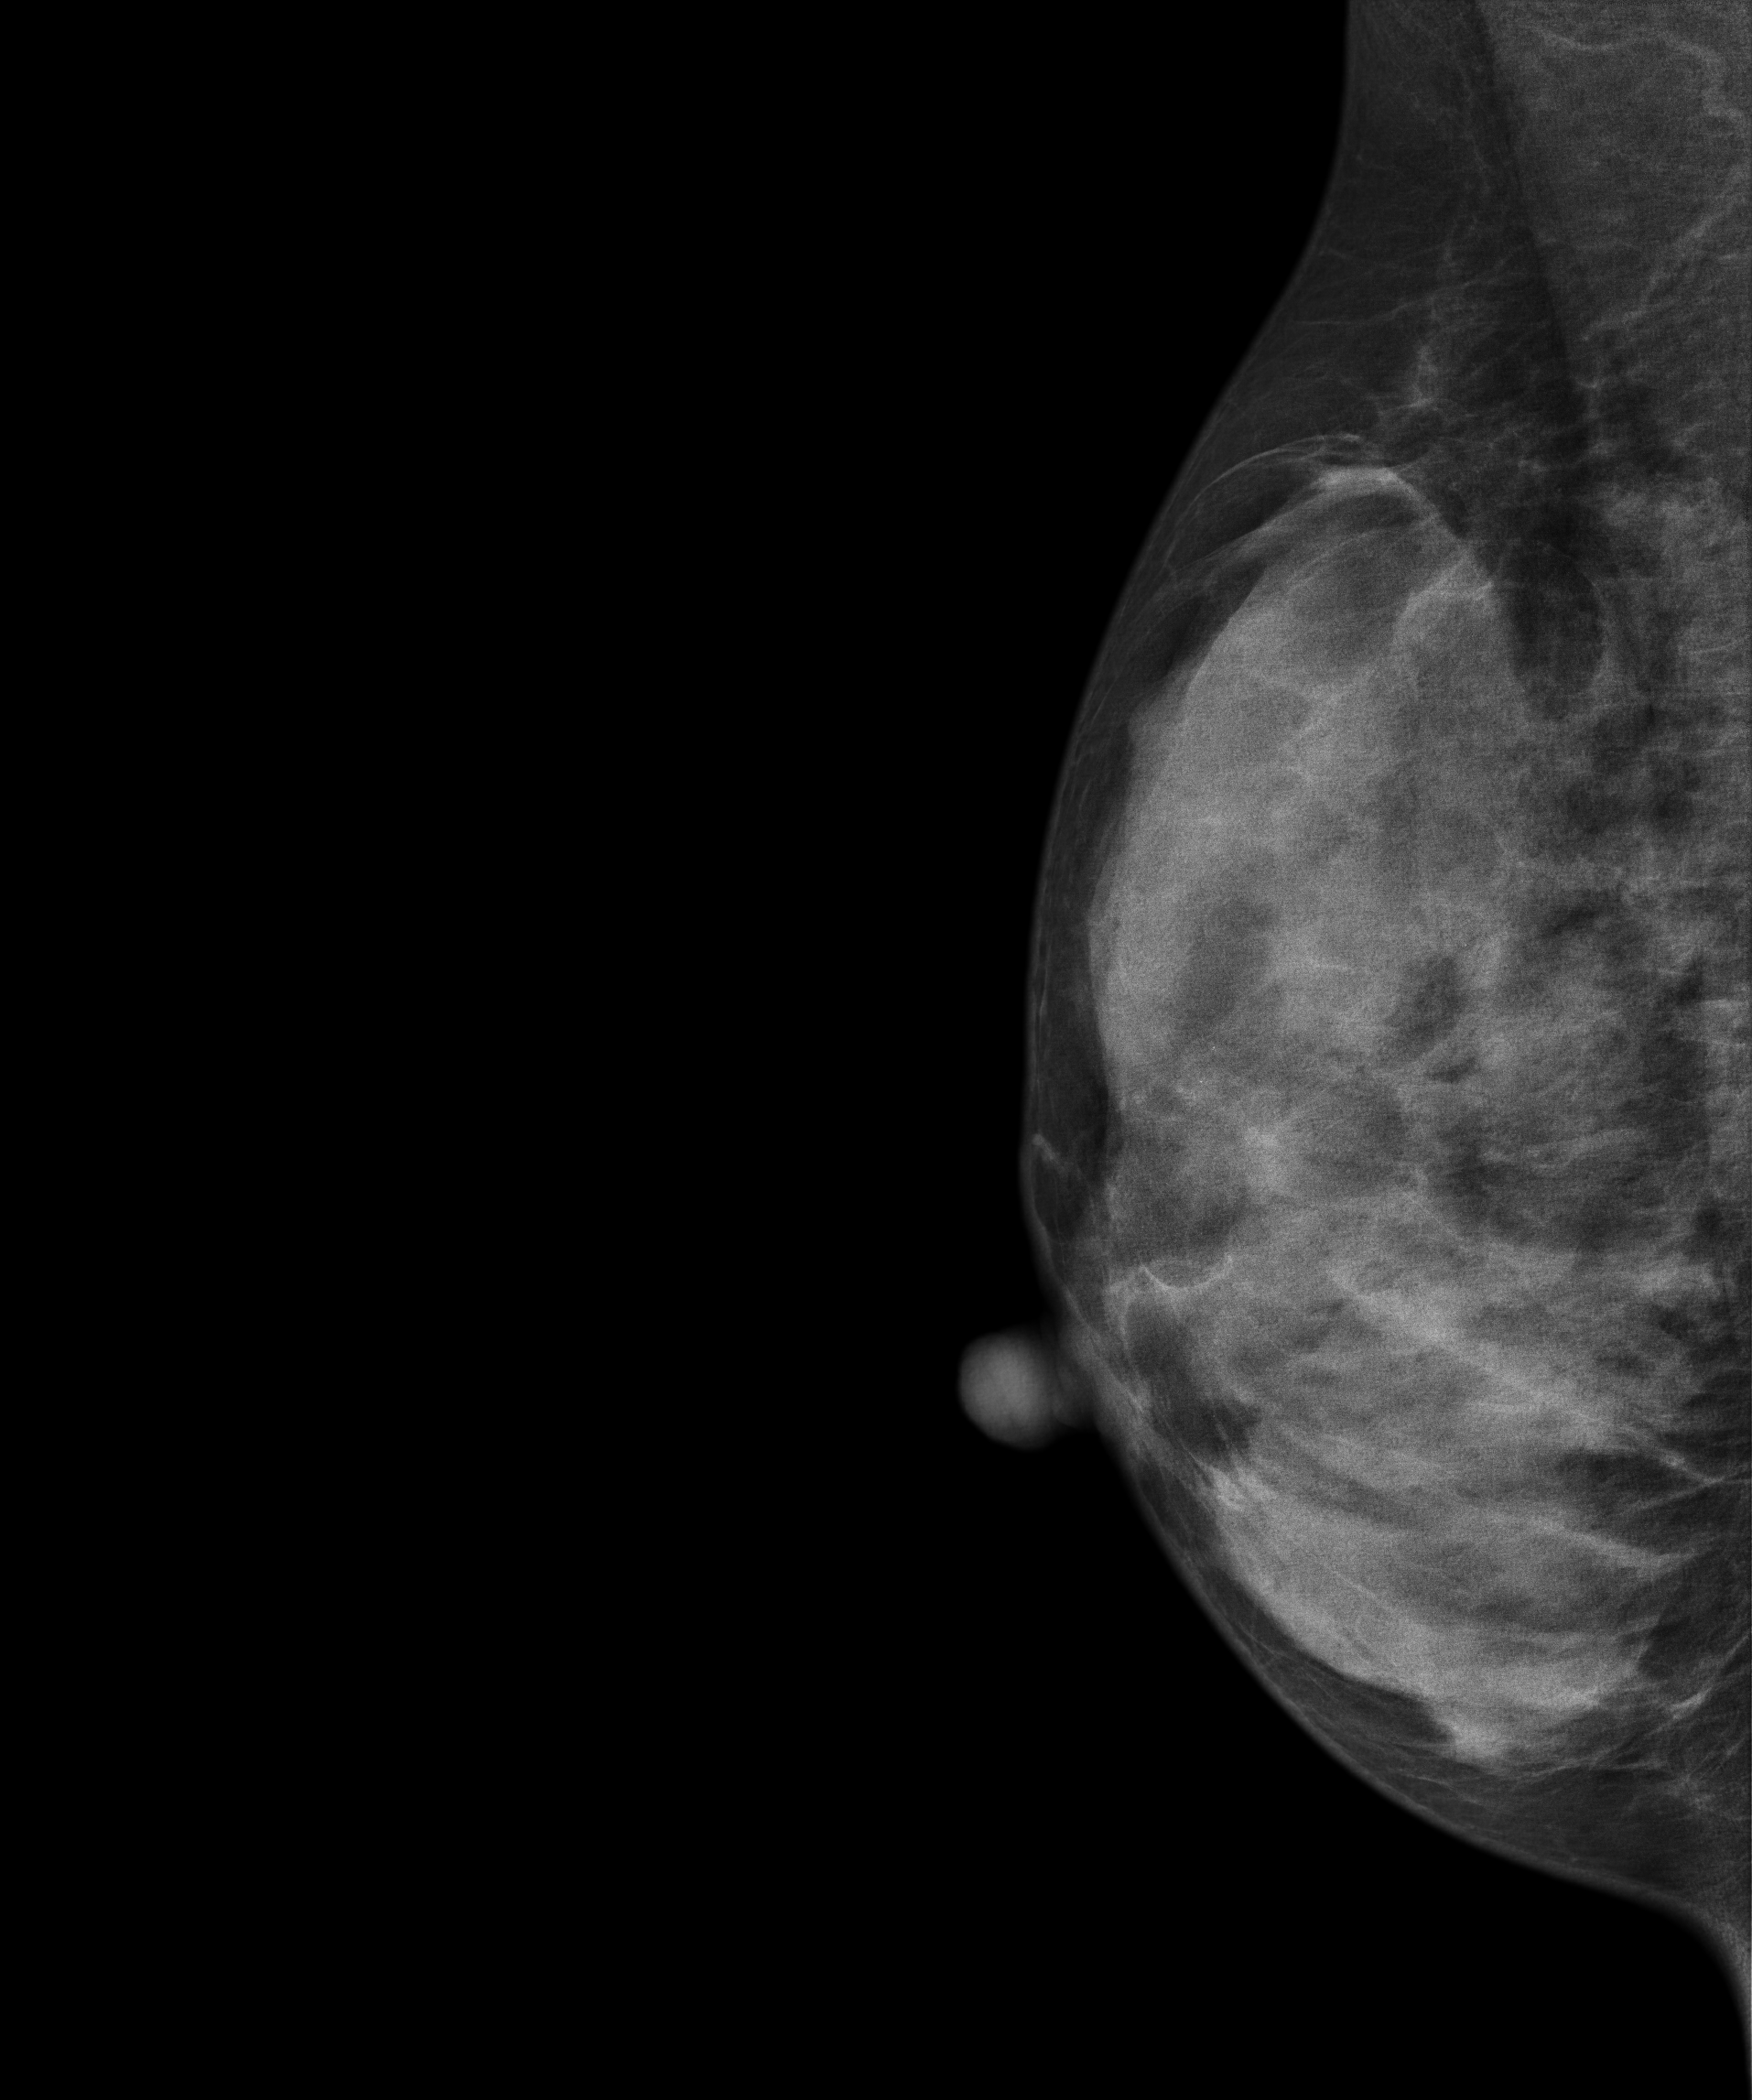
Right-breast mammogram, MLO. Patient age 39.
Contralateral breast — no documented abnormality on this side.